Right-breast mammogram, MLO. Patient age 43.
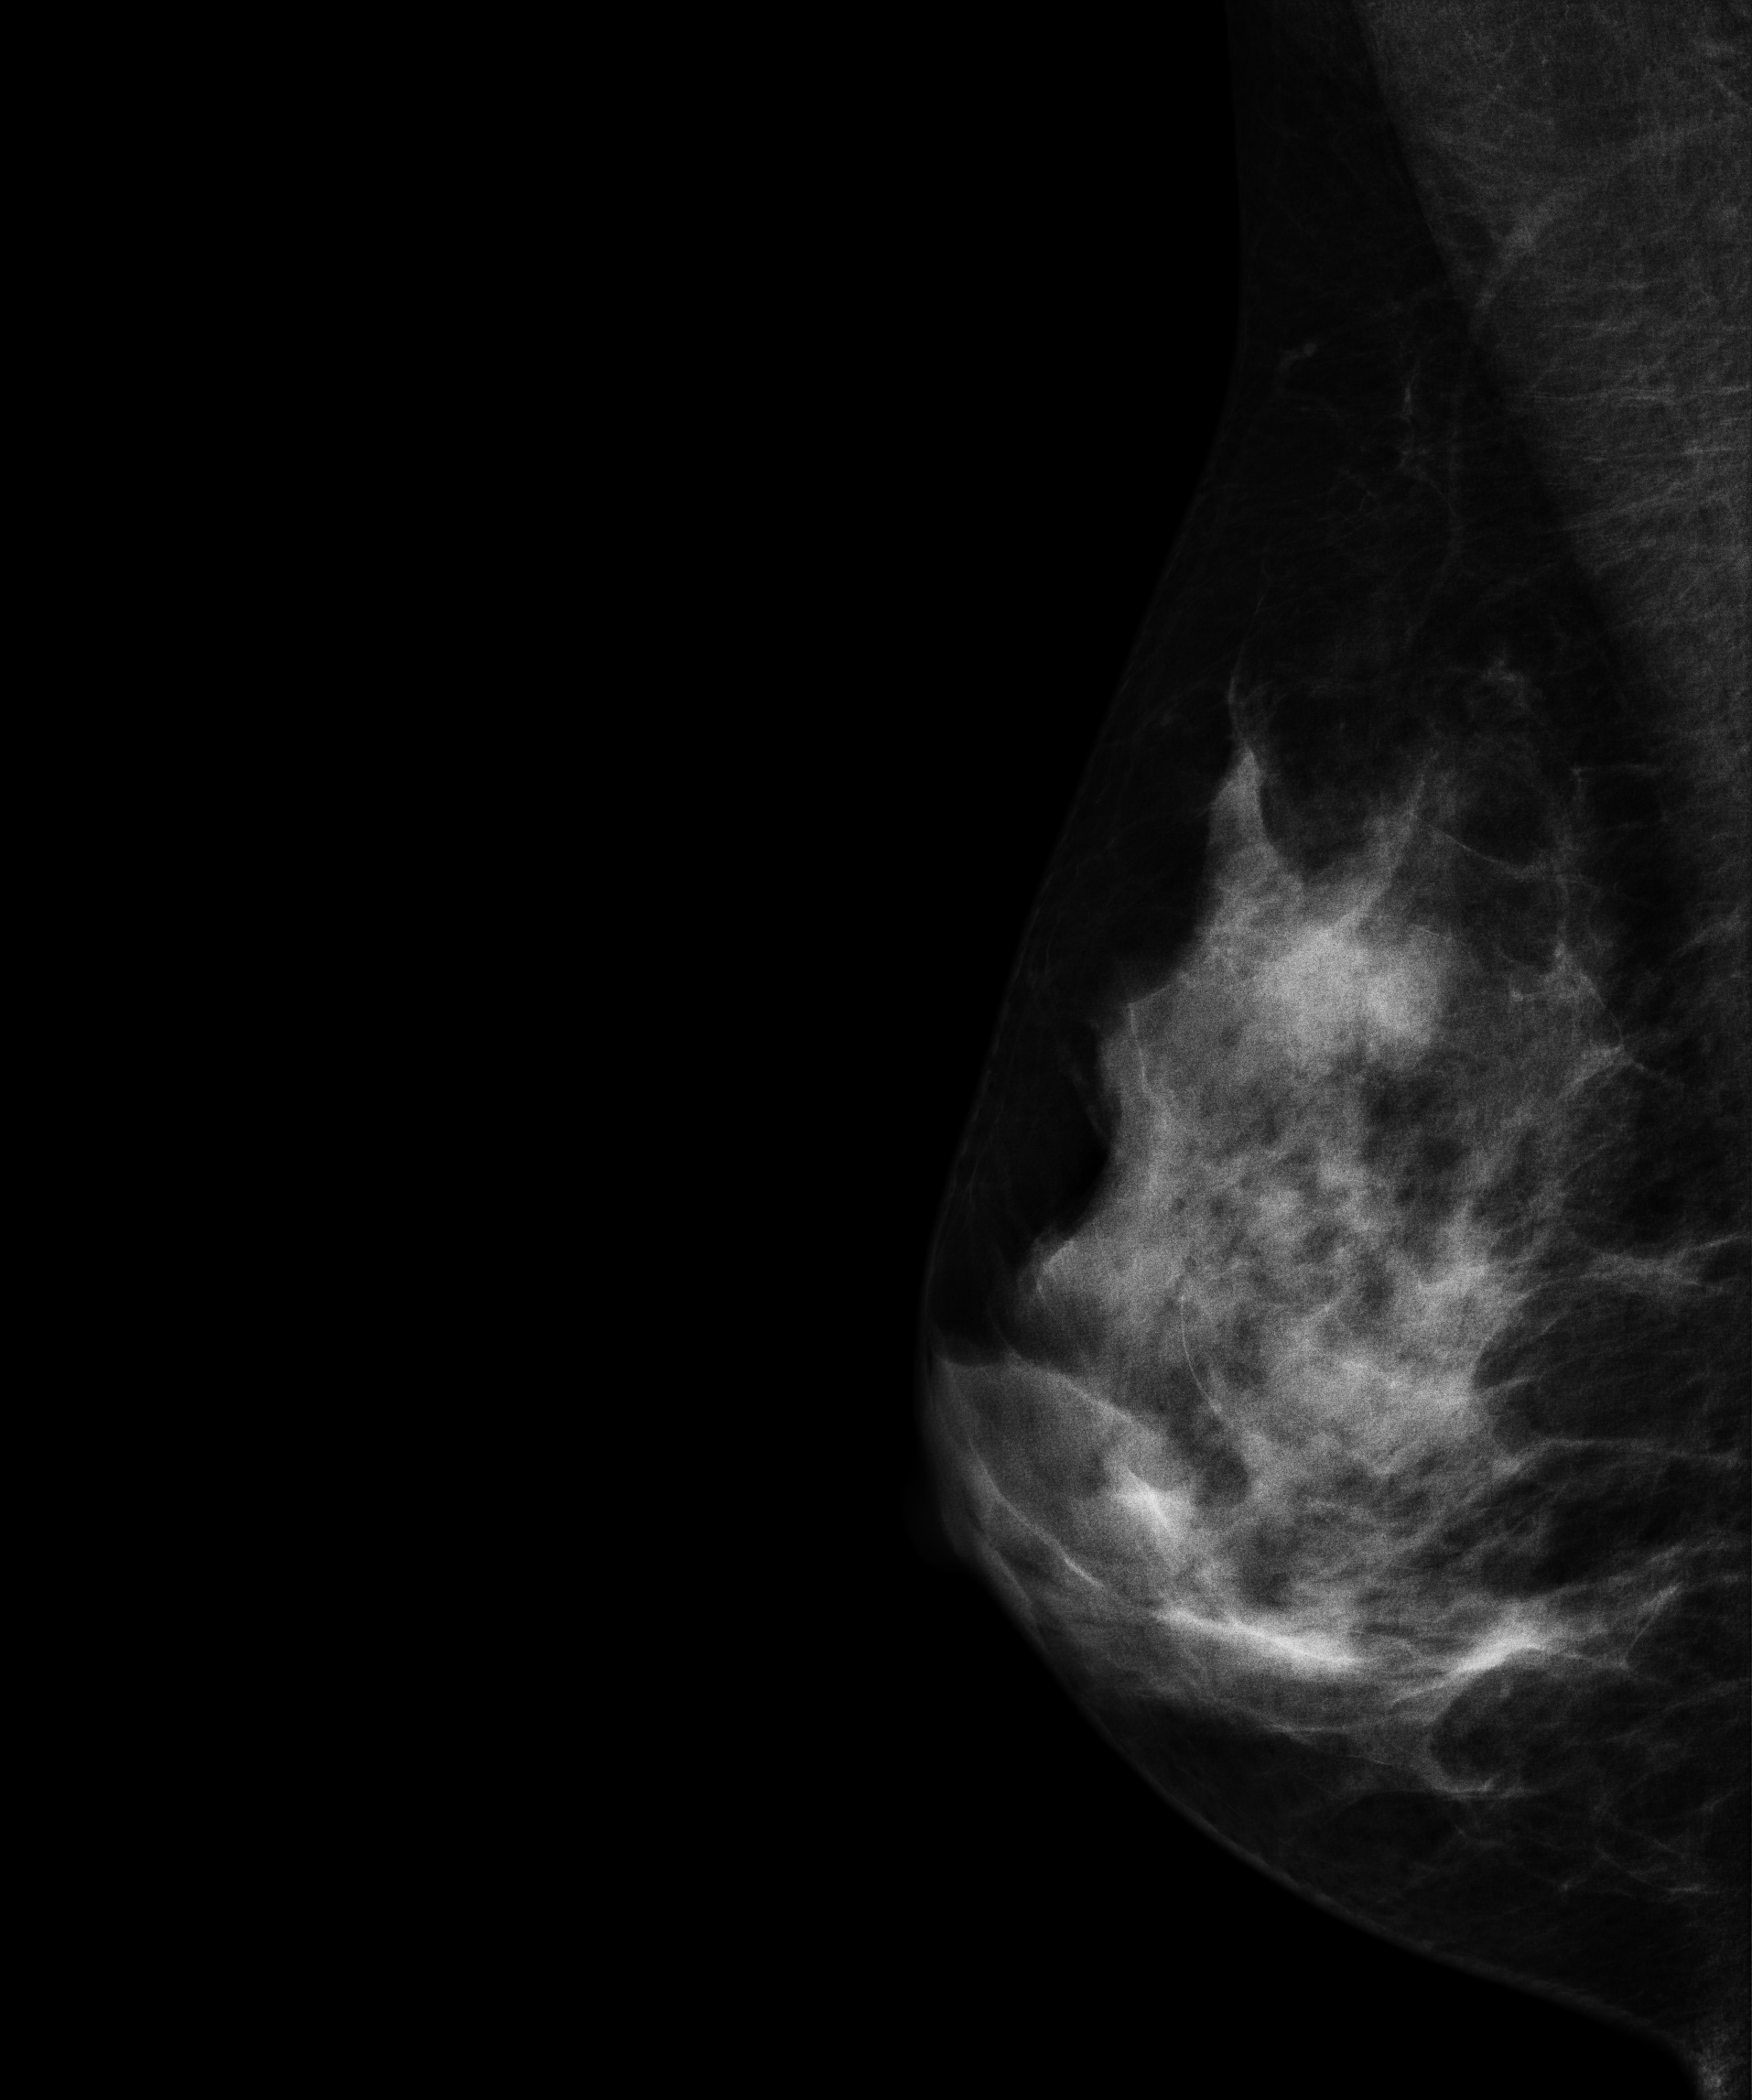
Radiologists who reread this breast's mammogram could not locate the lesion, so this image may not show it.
This breast has a mass, pathology-confirmed benign.